Mammogram — left cranio-caudal. Patient age 40.
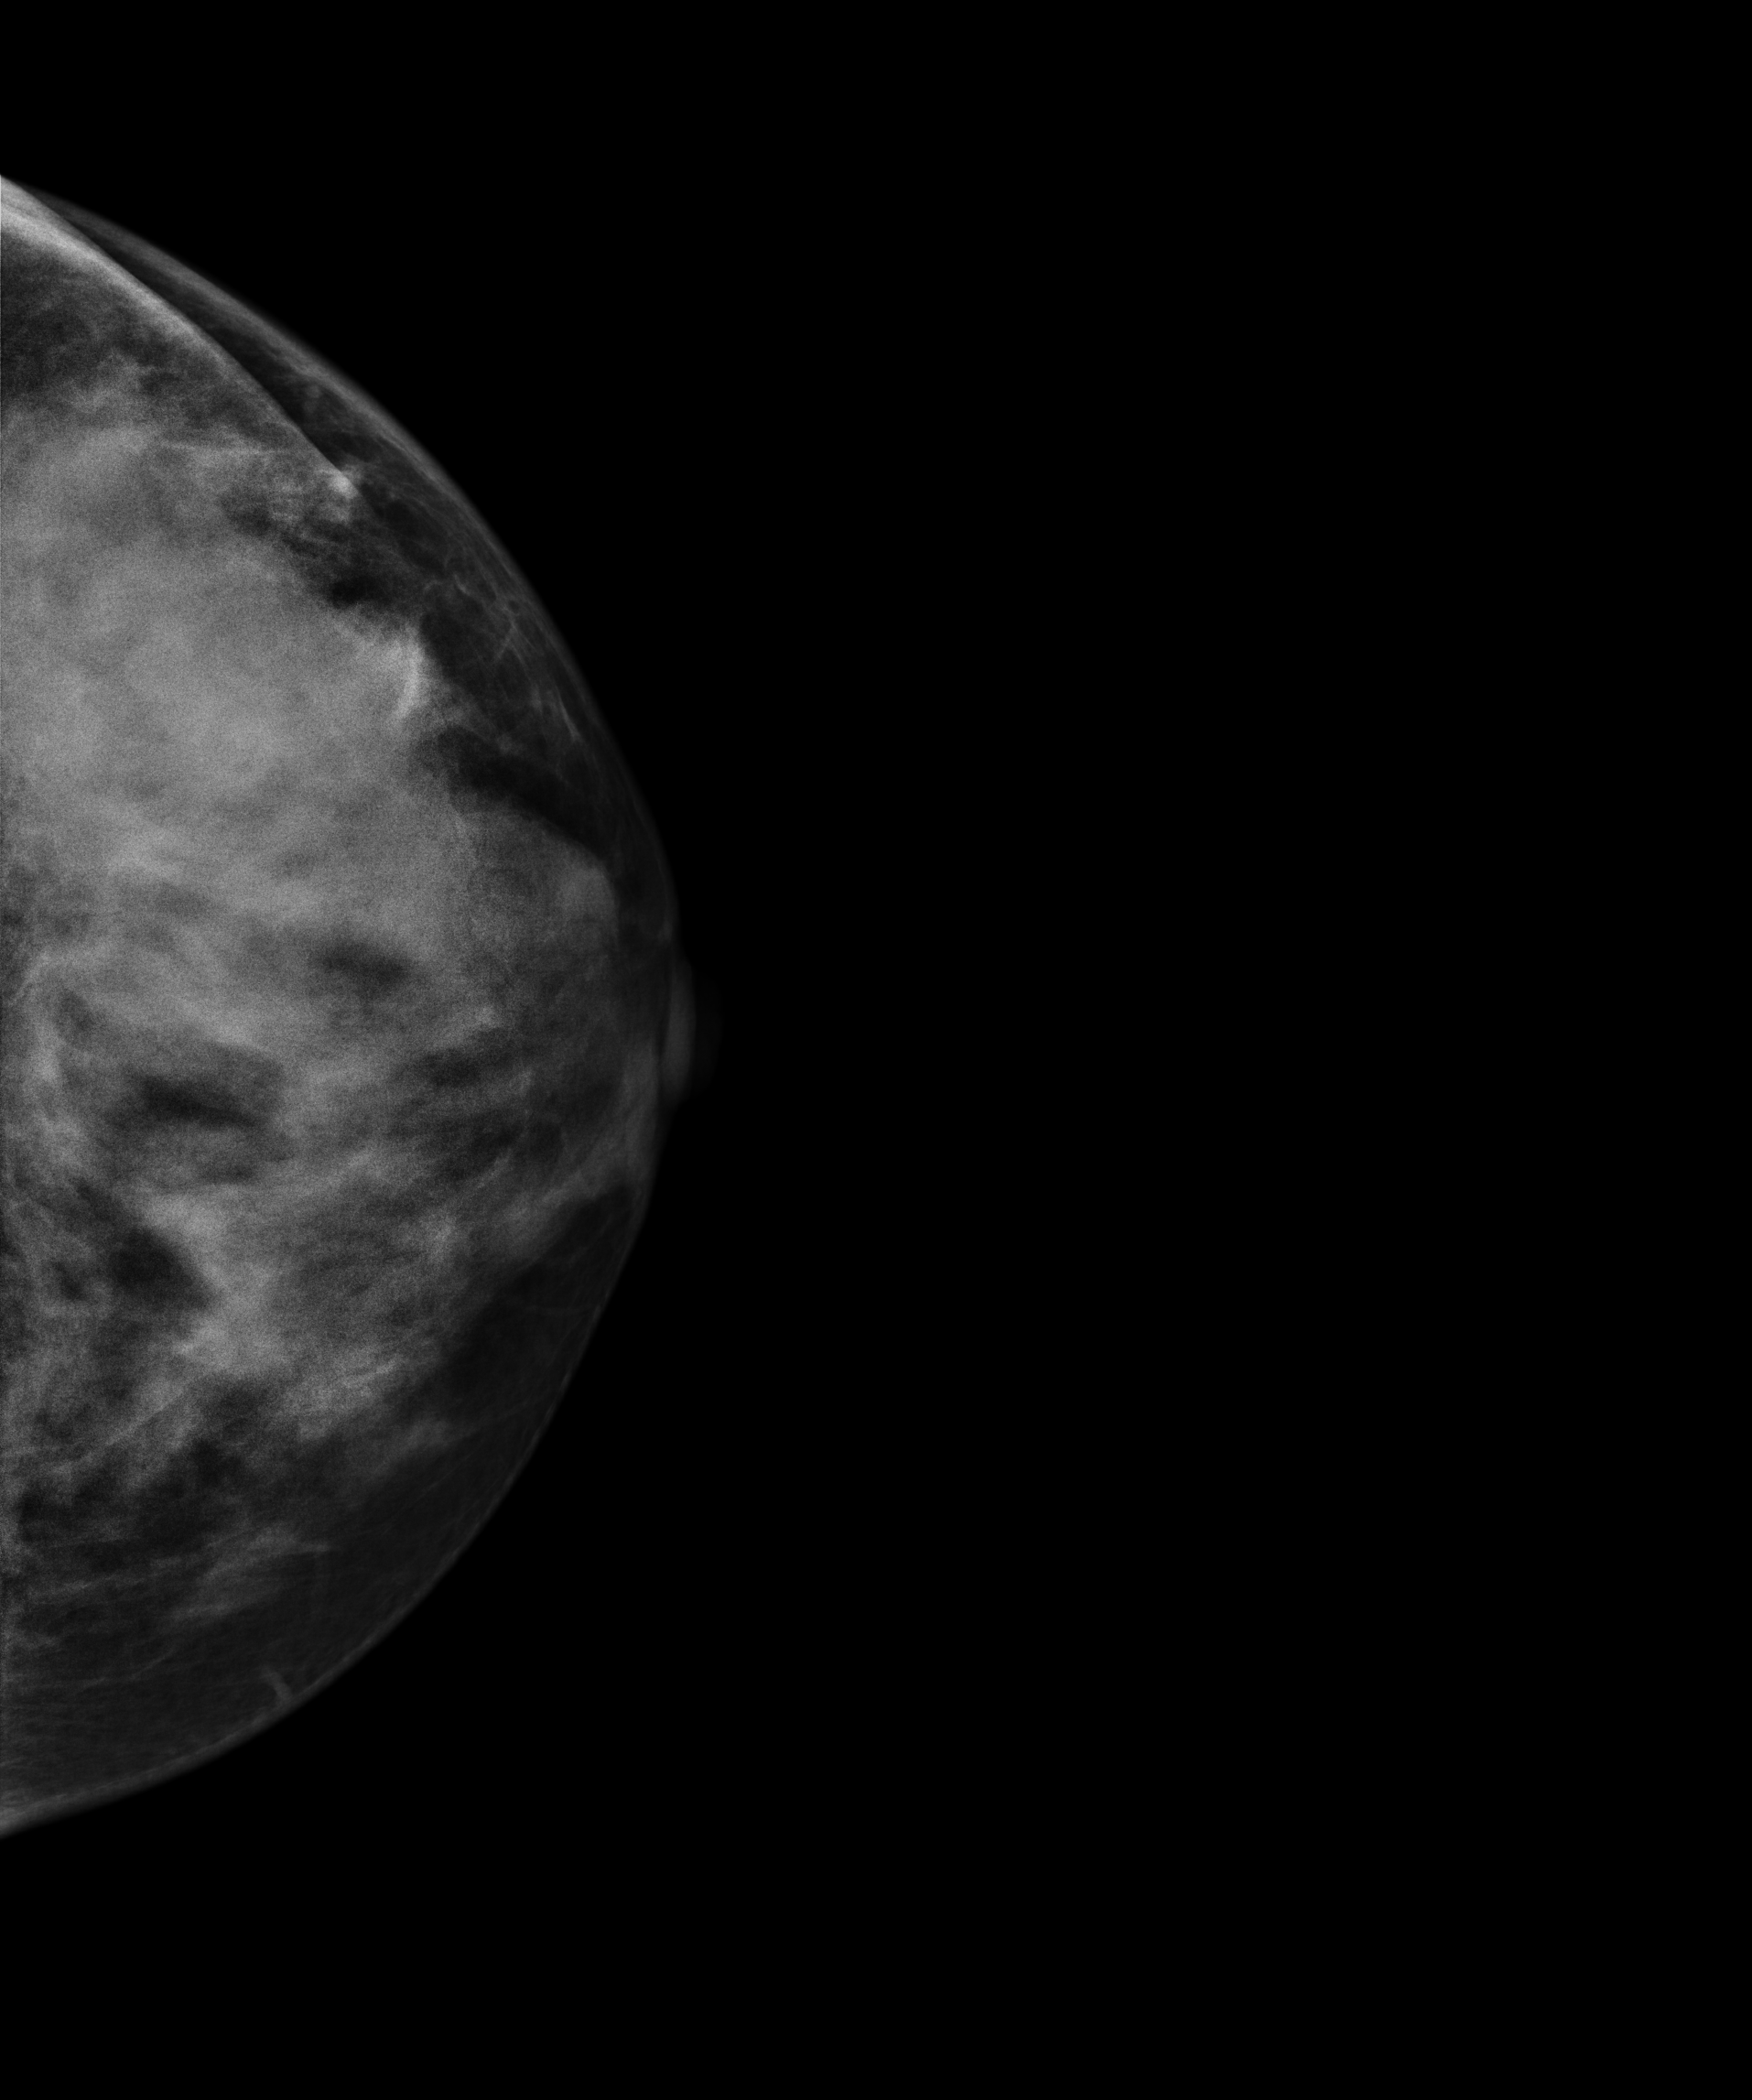
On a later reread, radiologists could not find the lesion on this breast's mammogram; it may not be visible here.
This breast has a mass, pathology-confirmed benign.